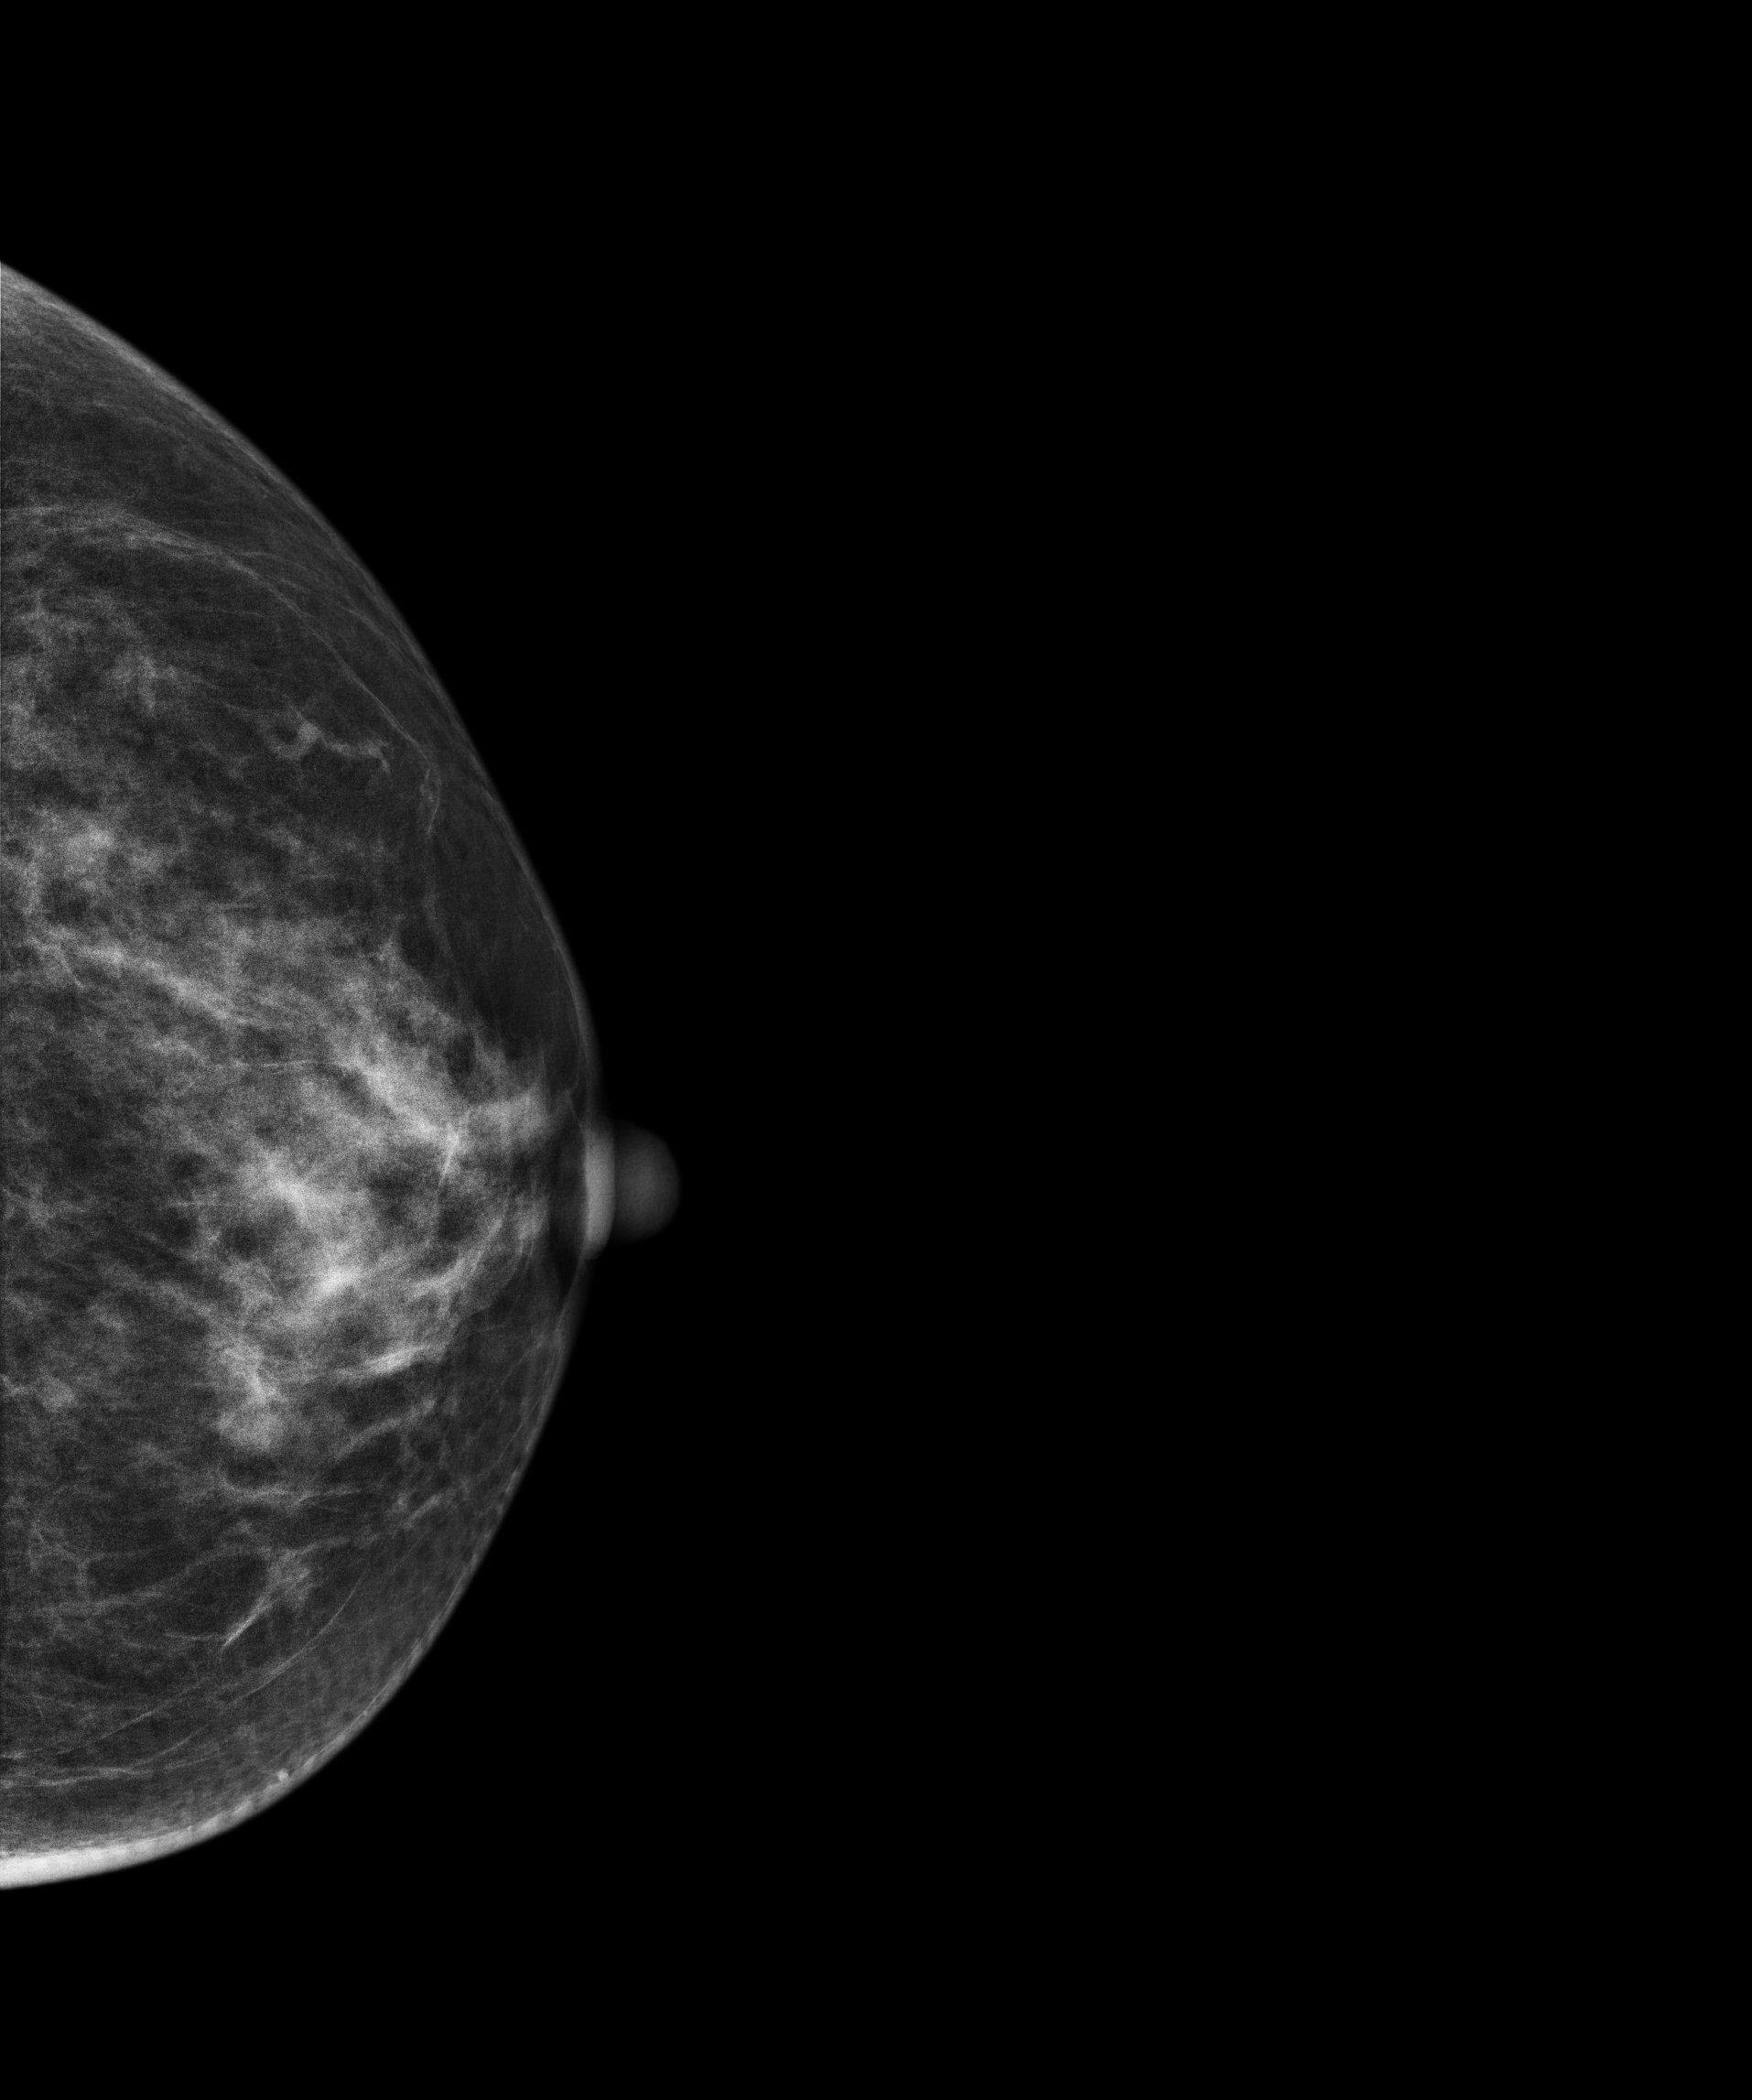
Mammogram — left CC. 59-year-old patient.
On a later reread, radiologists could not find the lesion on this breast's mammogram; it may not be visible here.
This breast has a mass, biopsy-proven benign.